Mammogram — right cranio-caudal. 29-year-old patient.
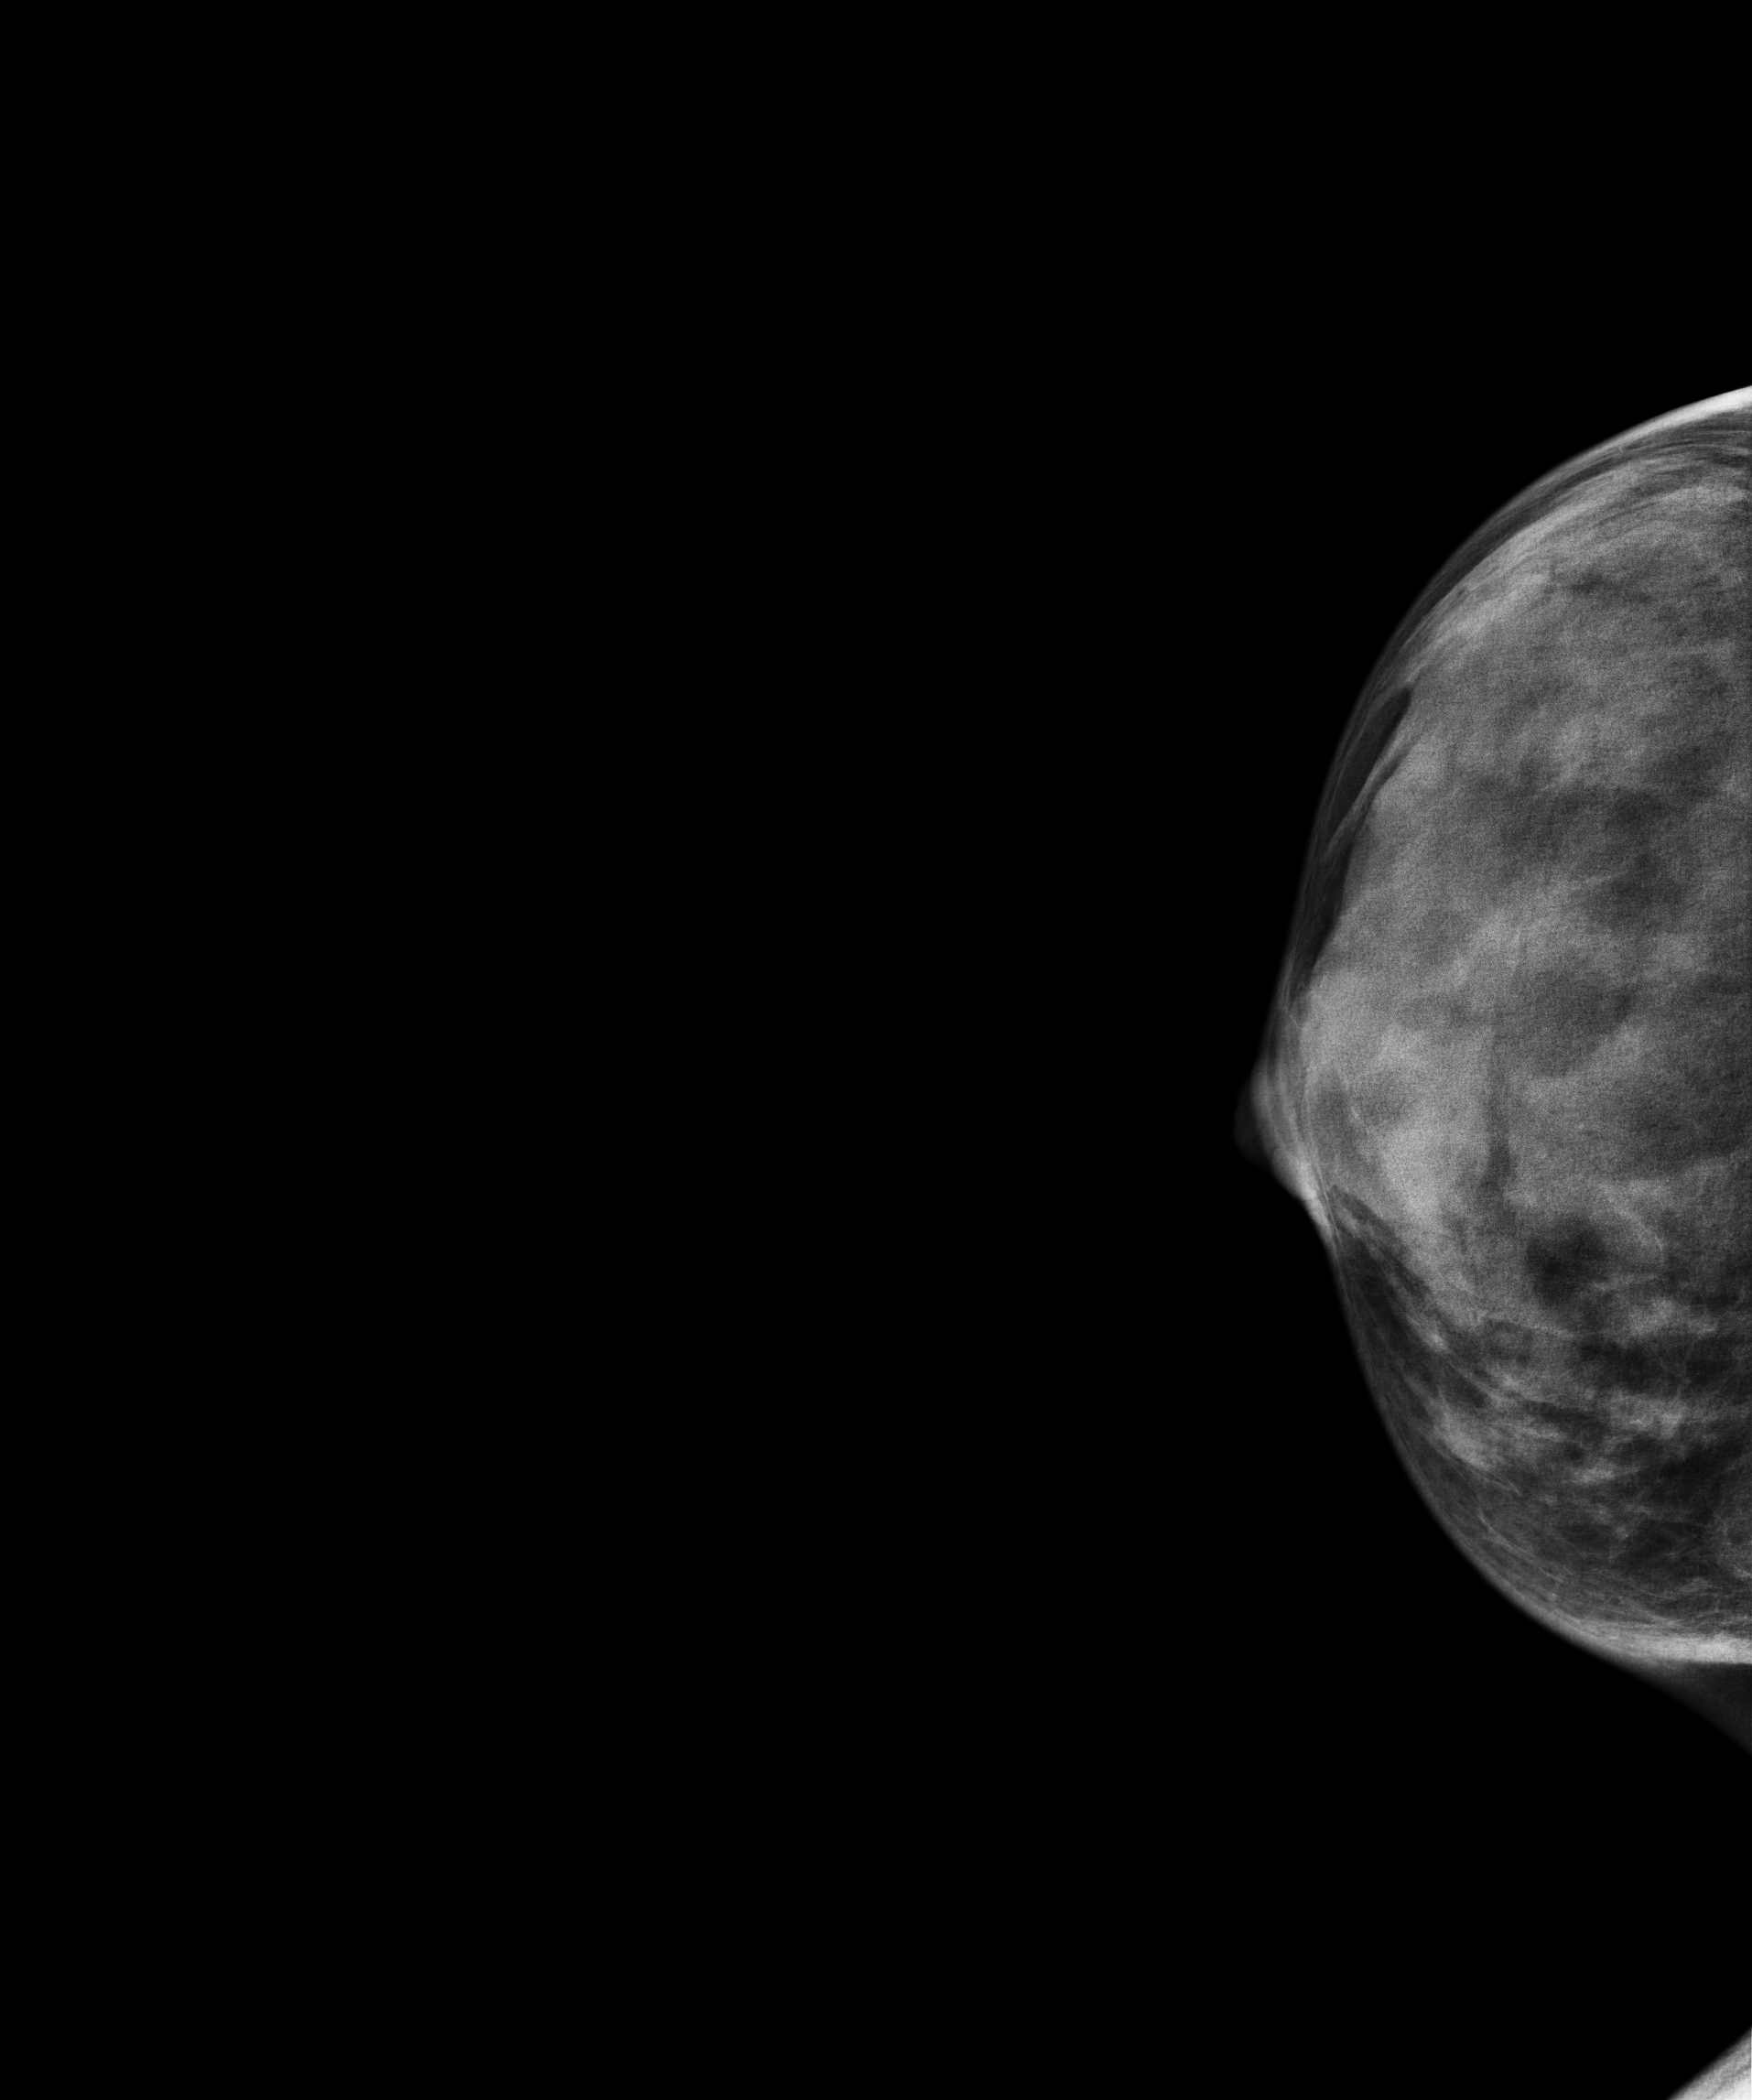
Contralateral breast — no documented abnormality on this side.